MLO mammogram of the left breast. 51-year-old patient.
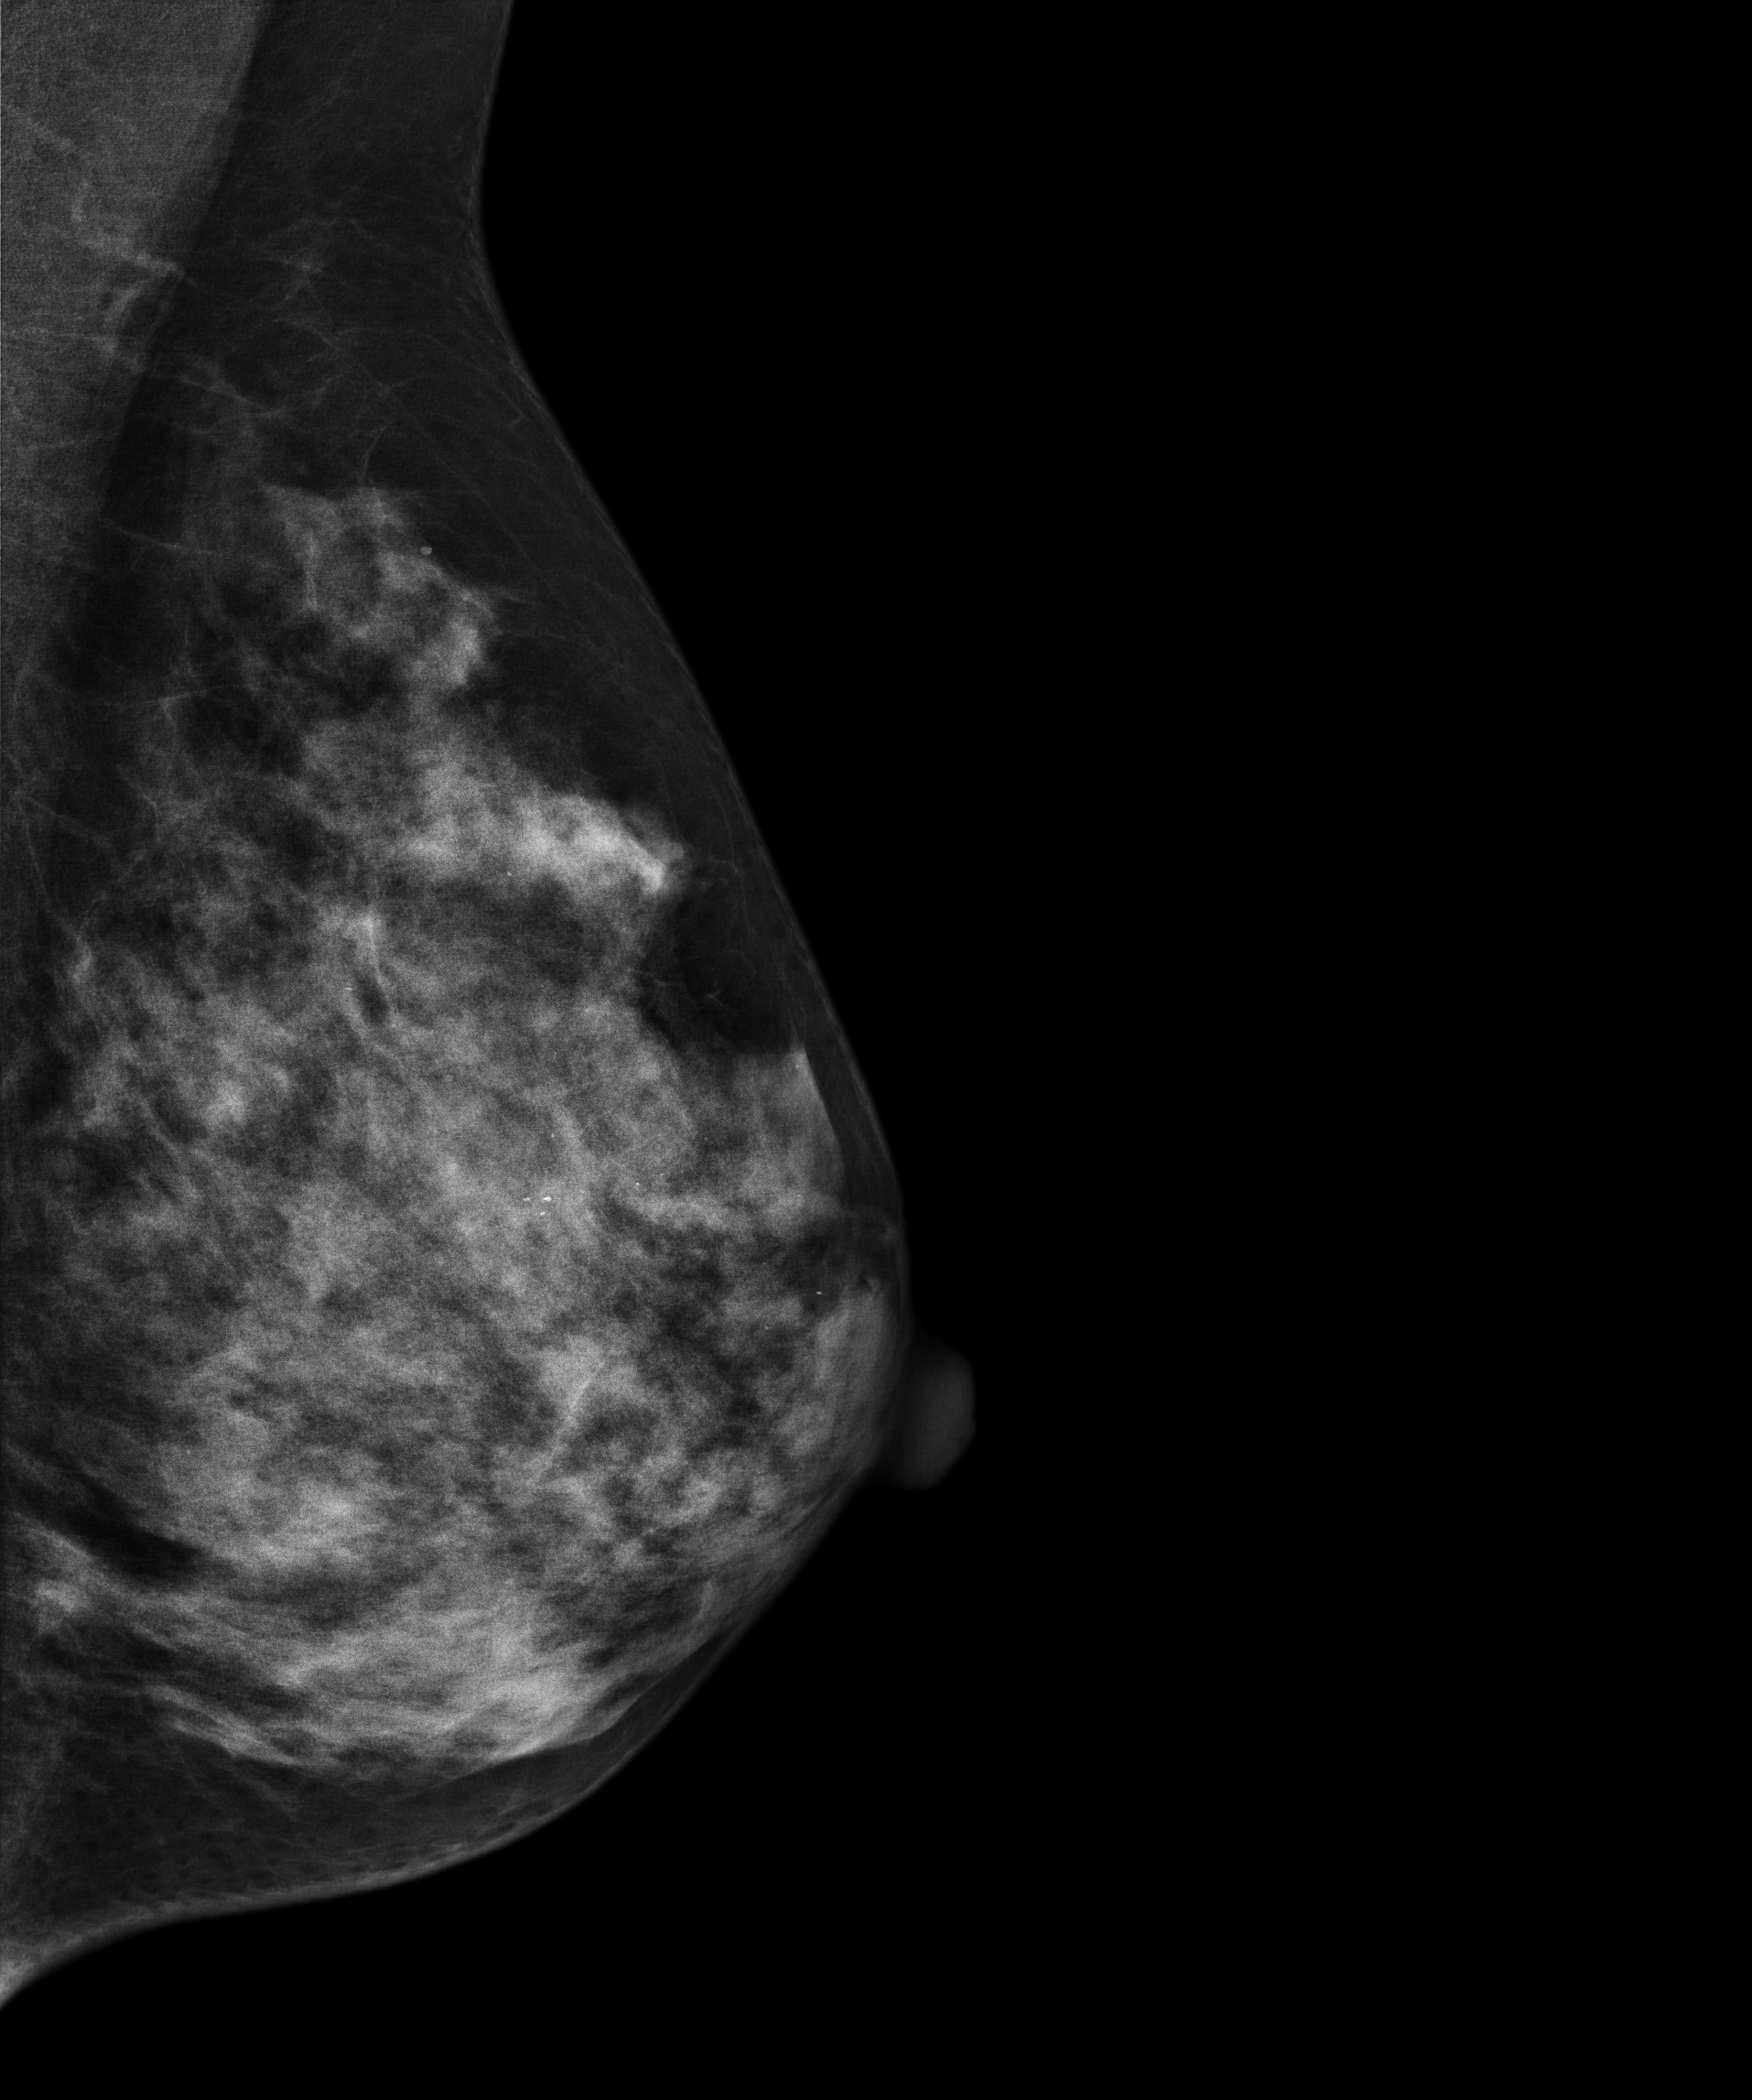
This breast has a mass and calcifications, biopsy-proven benign.